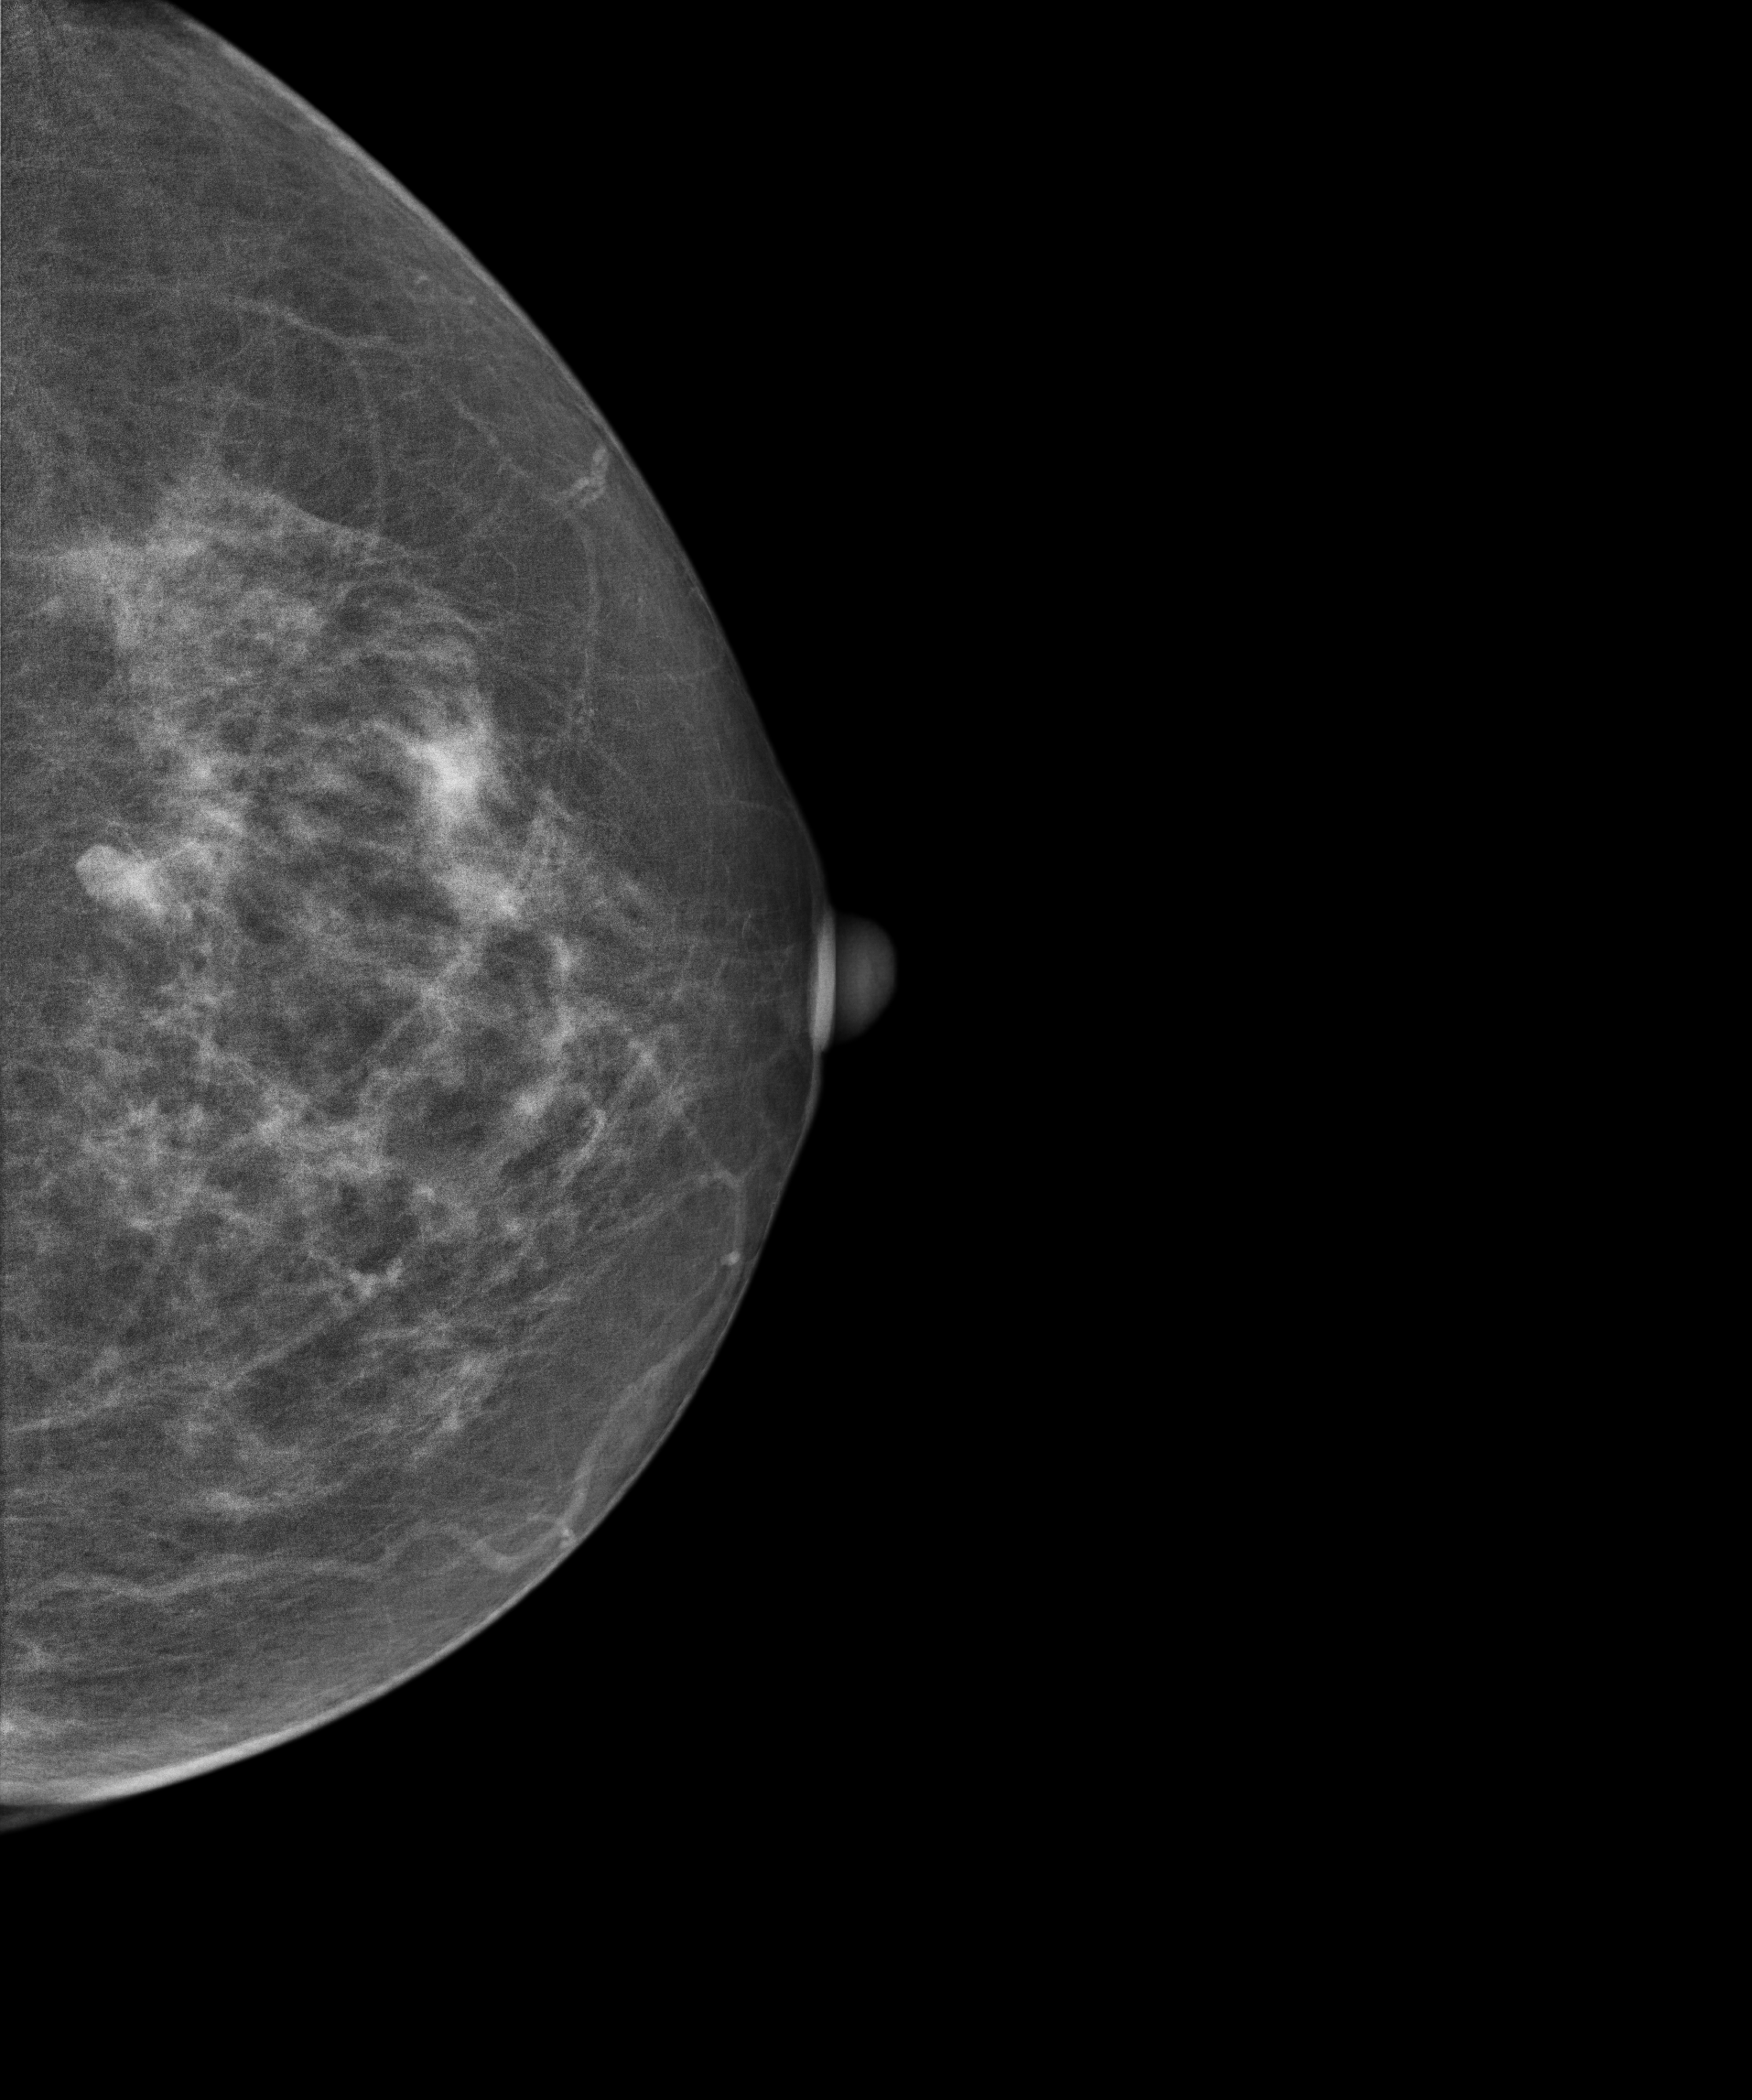
Digital mammography. Left breast, CC projection. 58 y/o patient.
This breast has a mass, biopsy-confirmed benign.